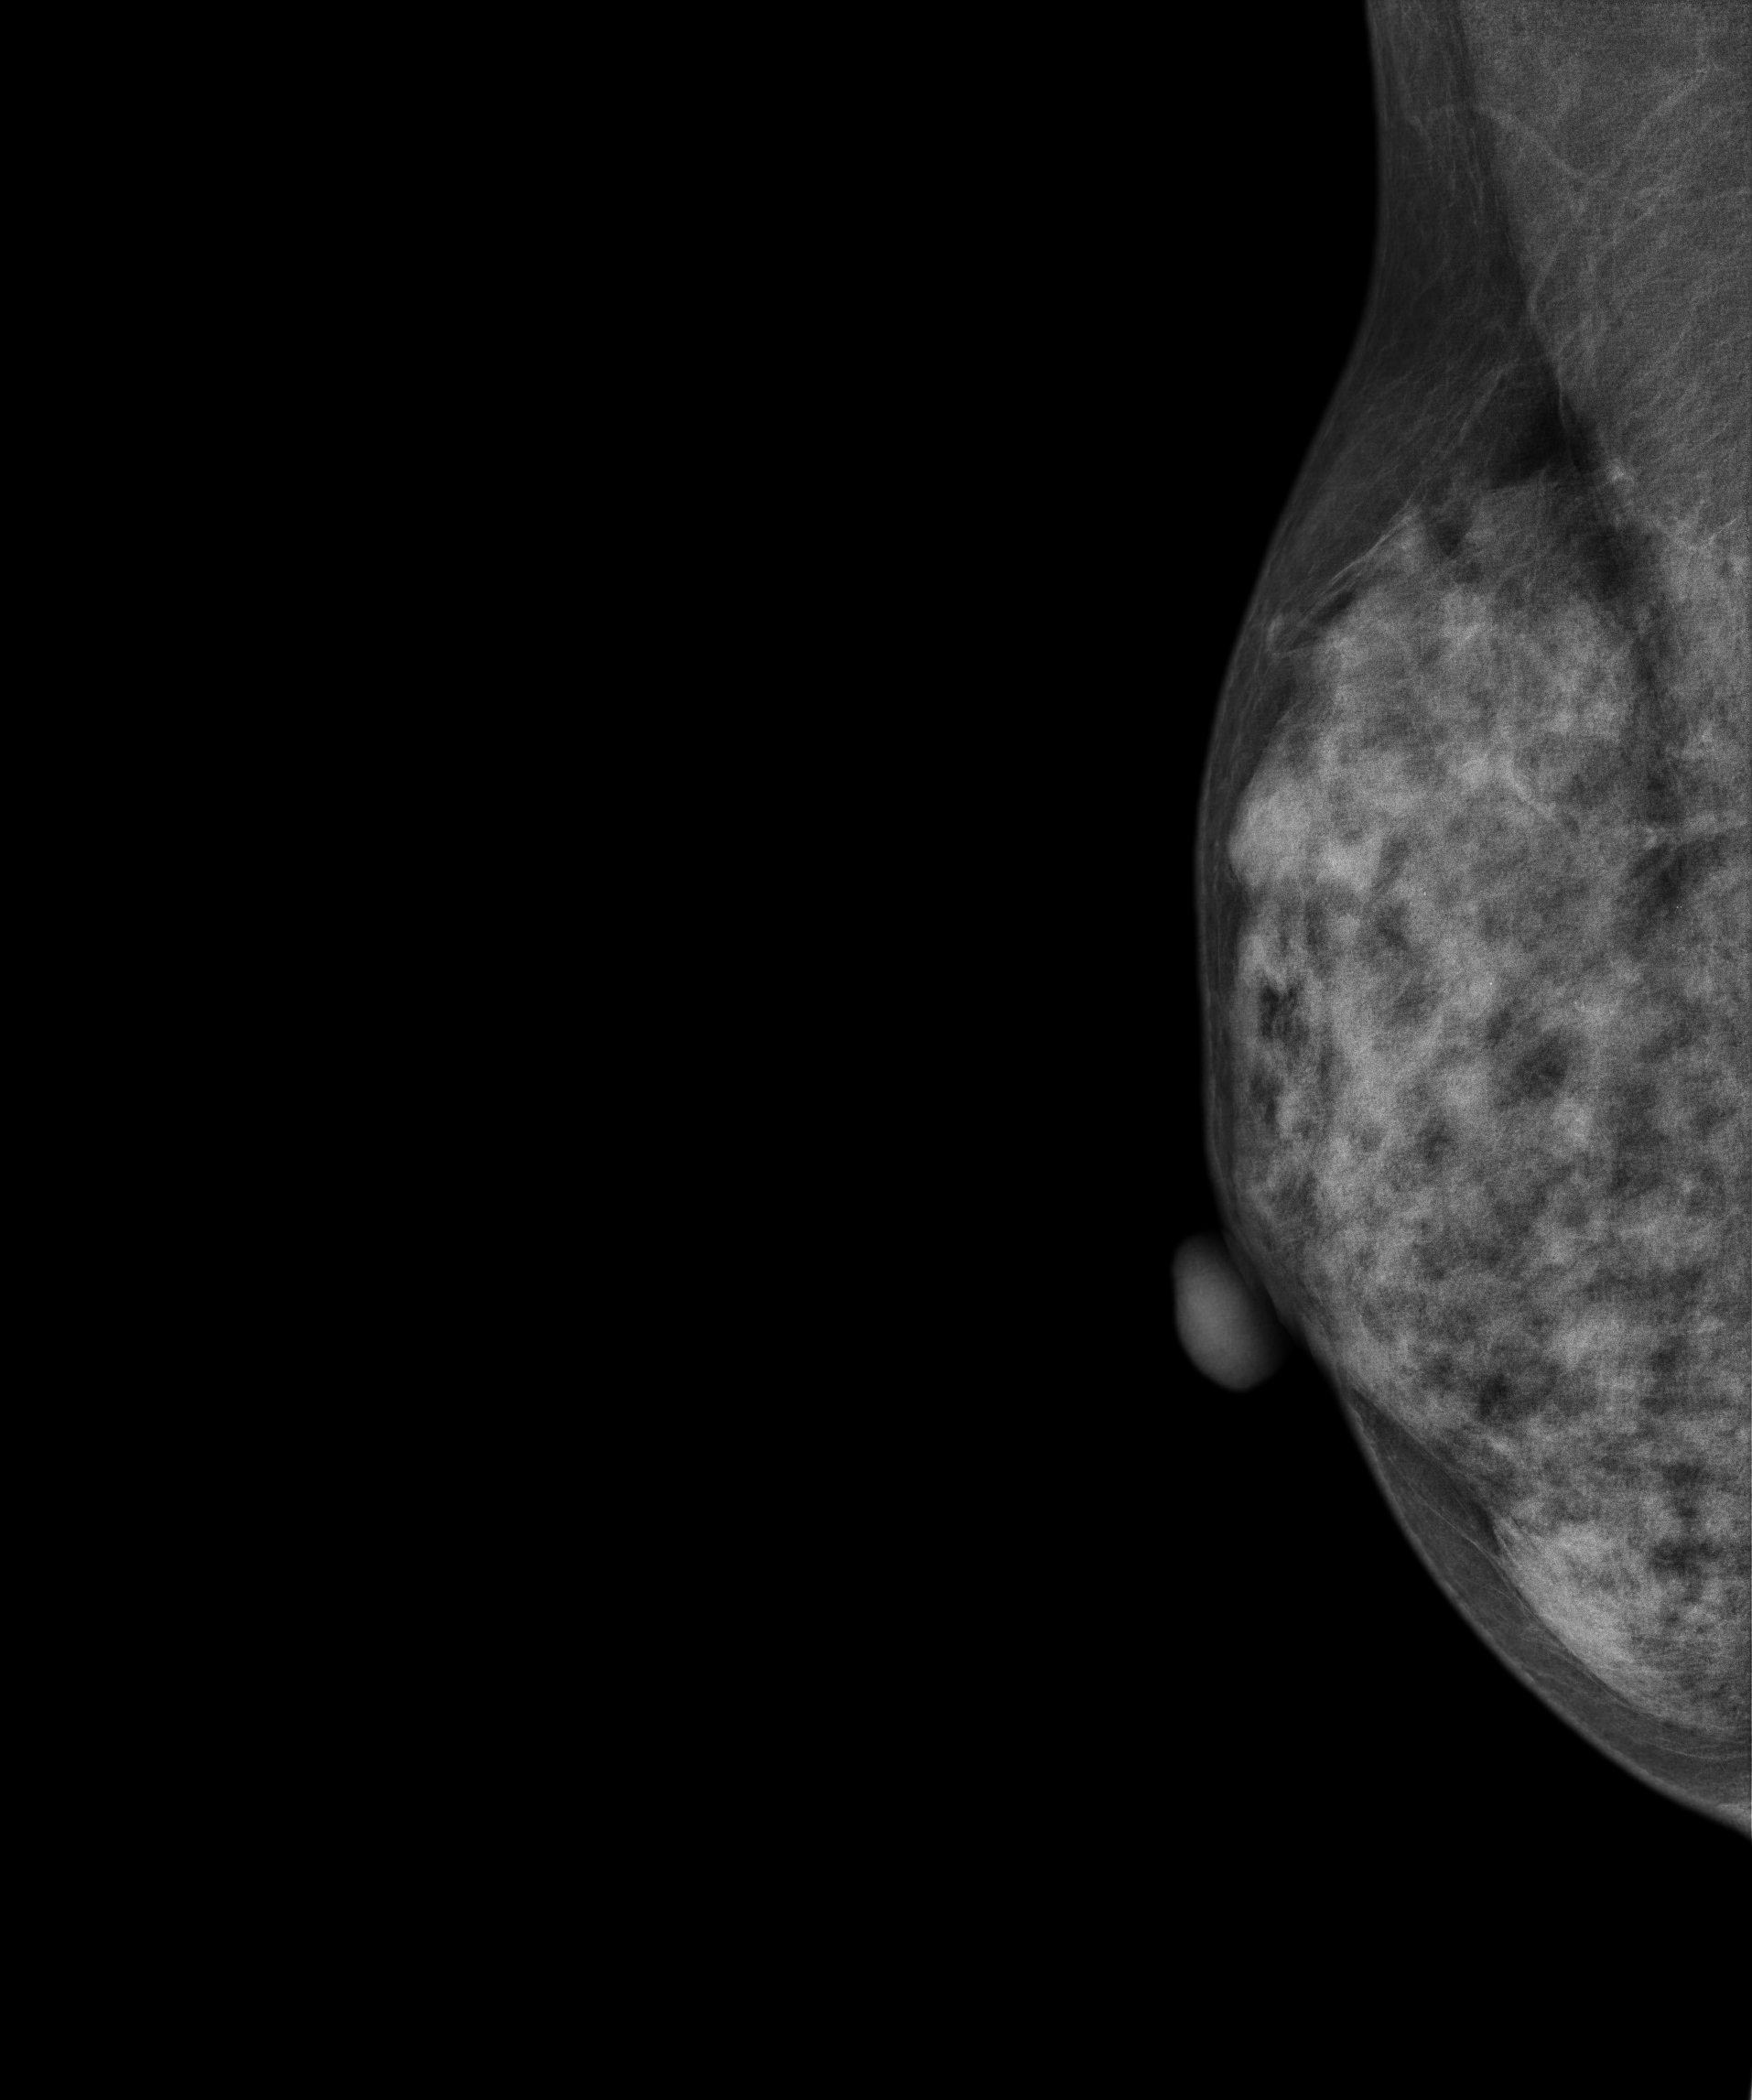
Right-breast mammogram, medio-lateral oblique. 47 y/o patient.
Contralateral breast — no documented abnormality on this side.